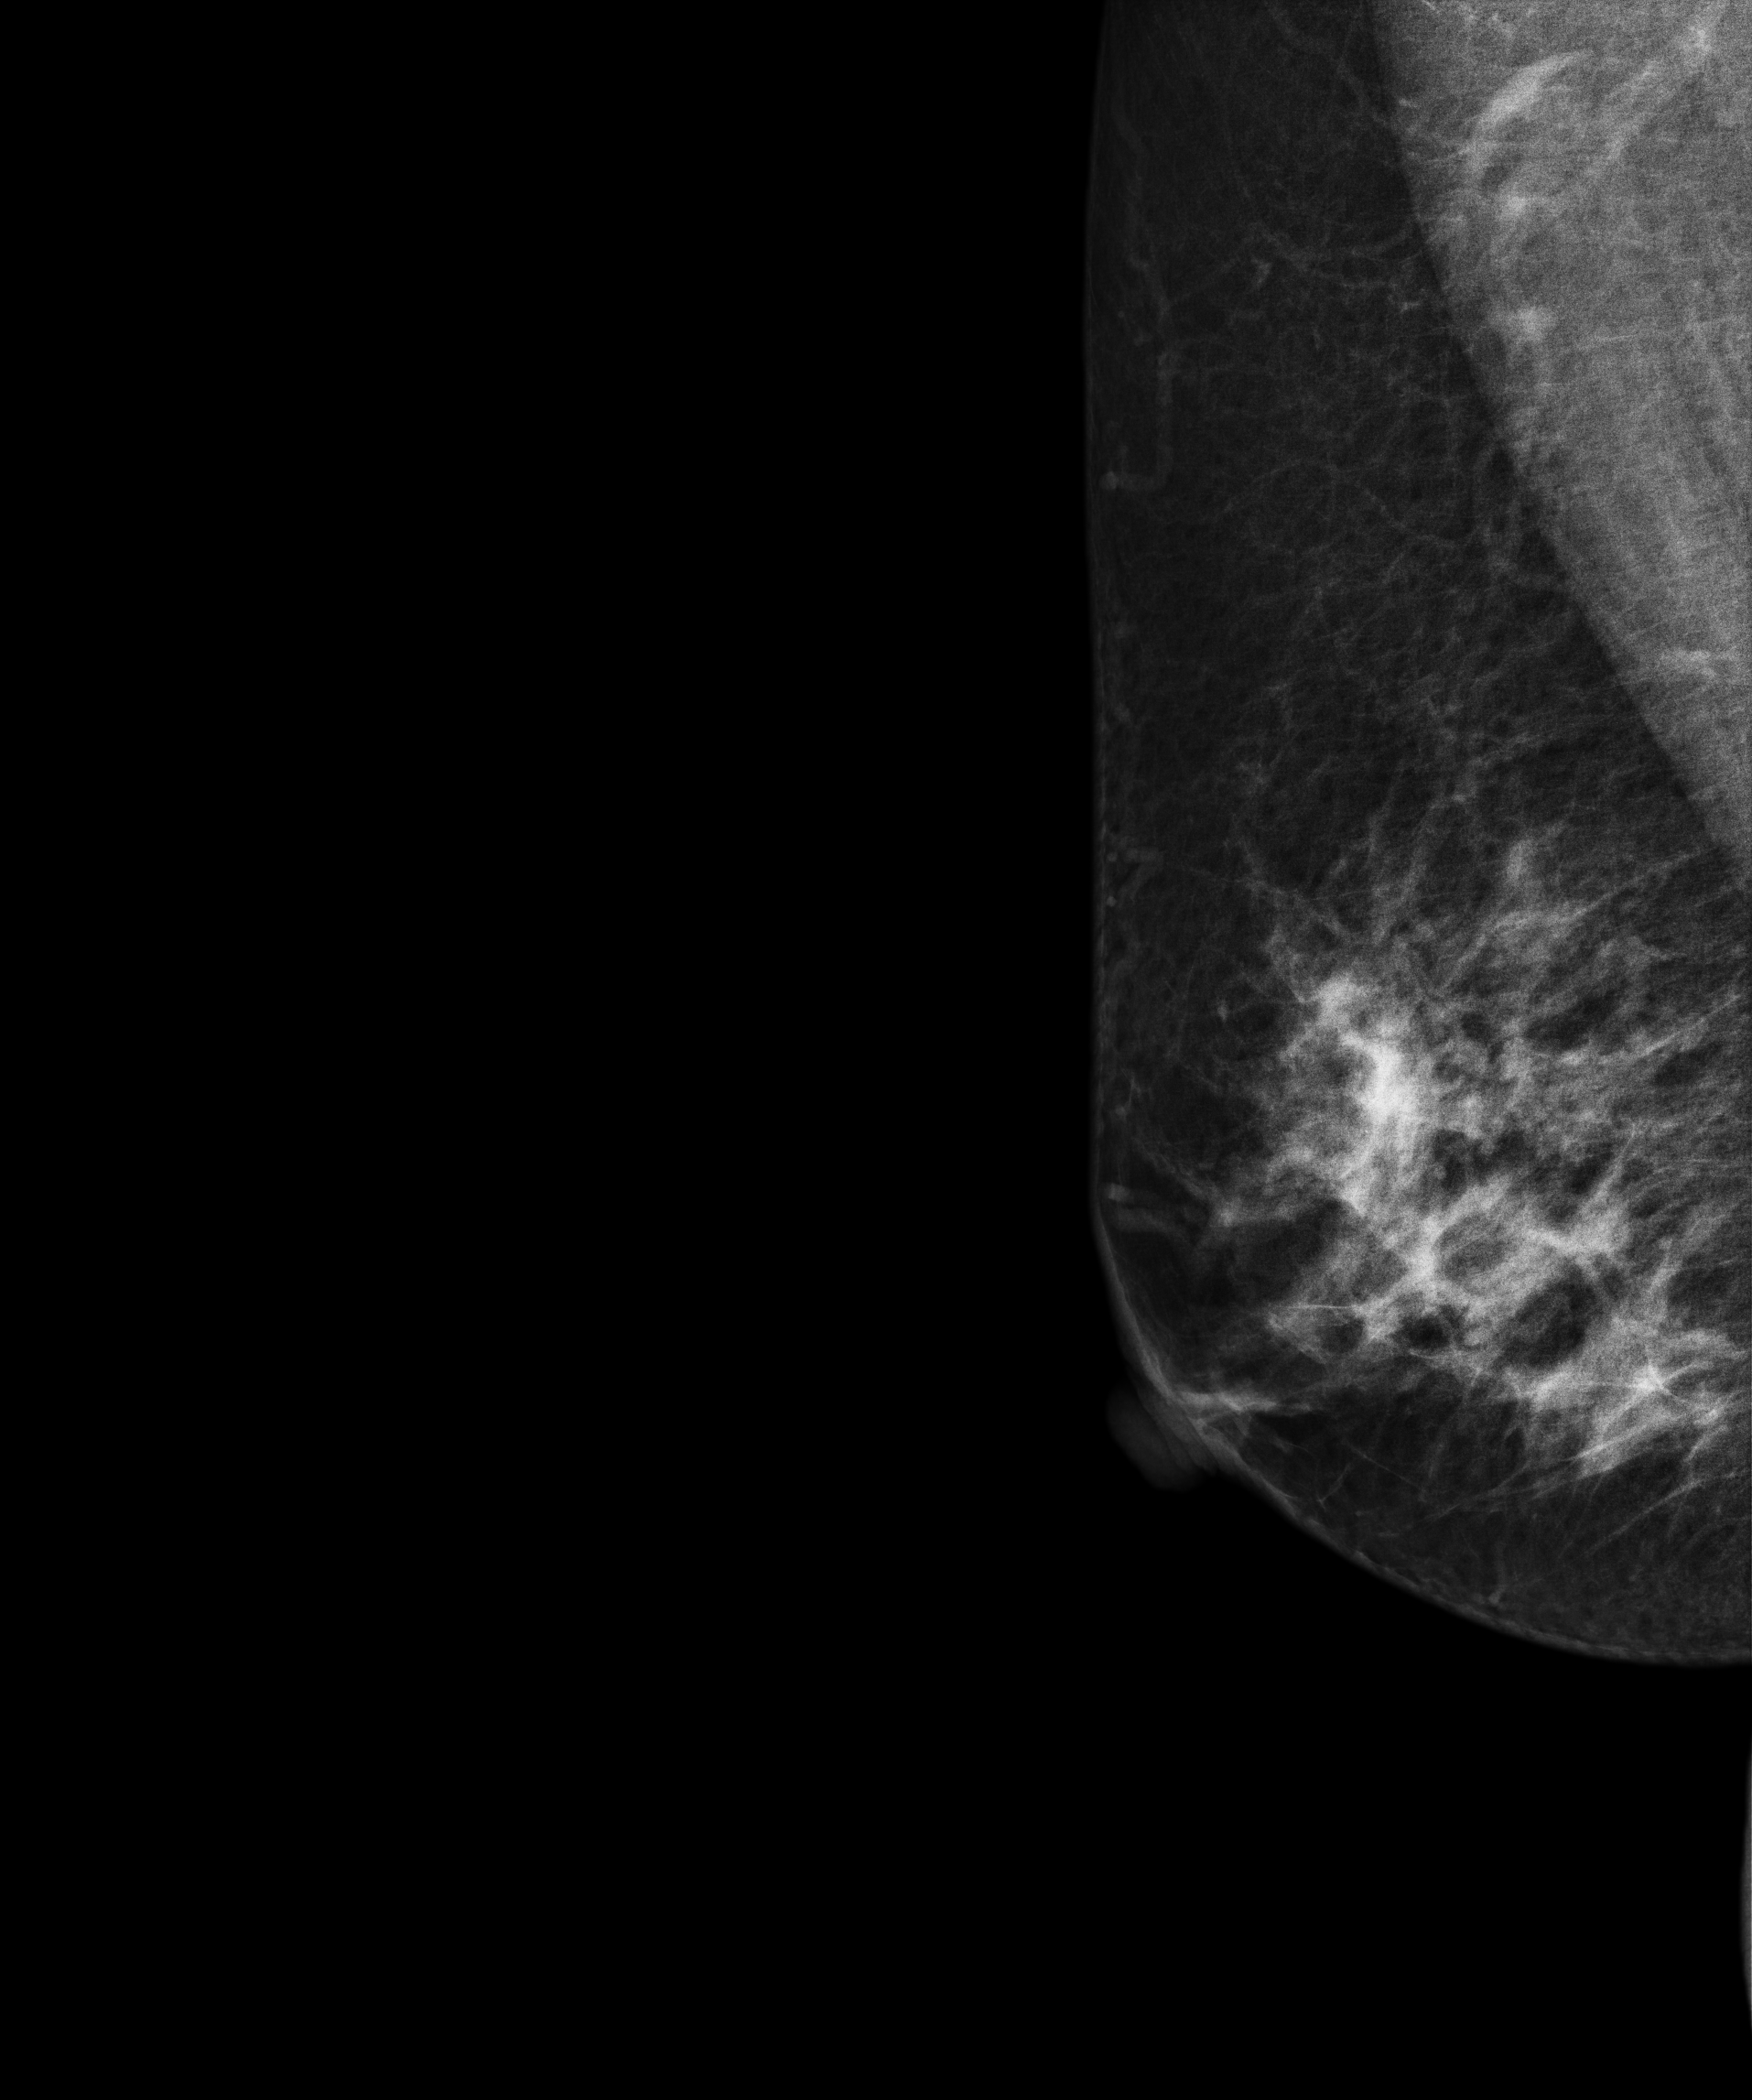
Digital mammography. Right breast, MLO projection. Patient age 50.
This breast has a mass, pathology-confirmed malignant. Molecular subtype: luminal B.